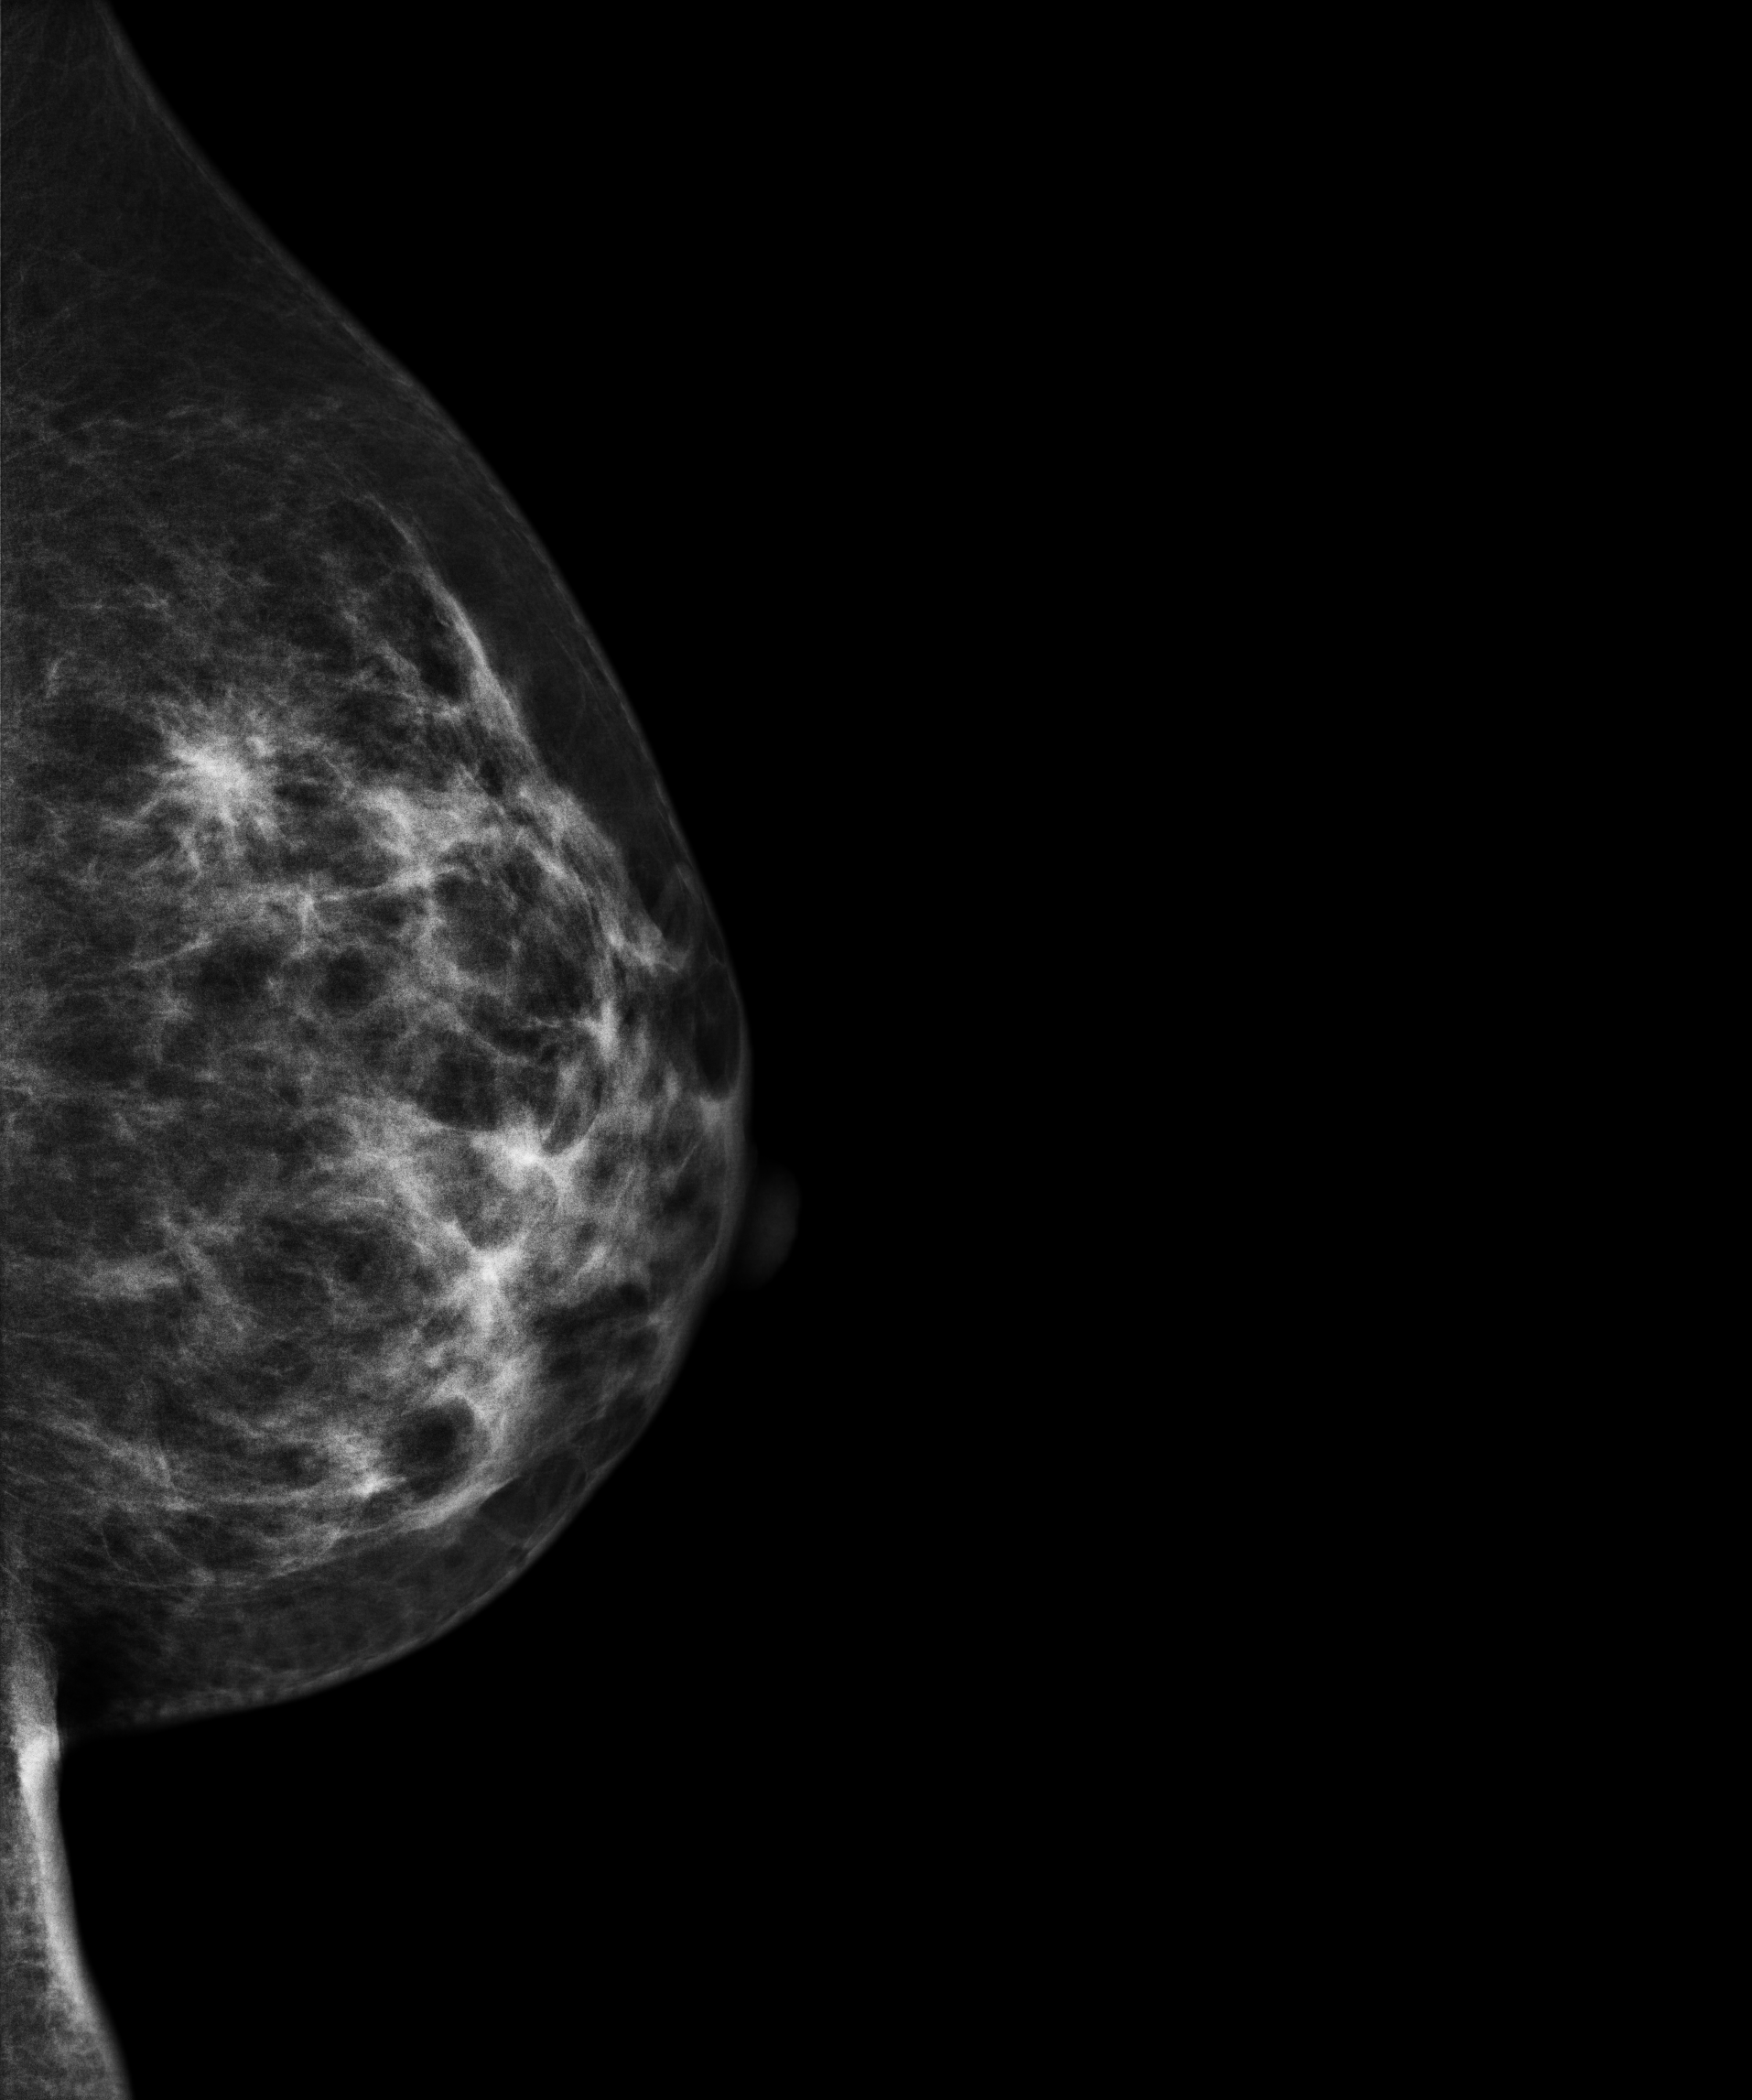
Mammogram, left breast, medio-lateral oblique view. Patient age 40.
This breast has a mass, biopsy-proven malignant. Molecular subtype: luminal A.